Mammogram — right cranio-caudal. Patient age 55.
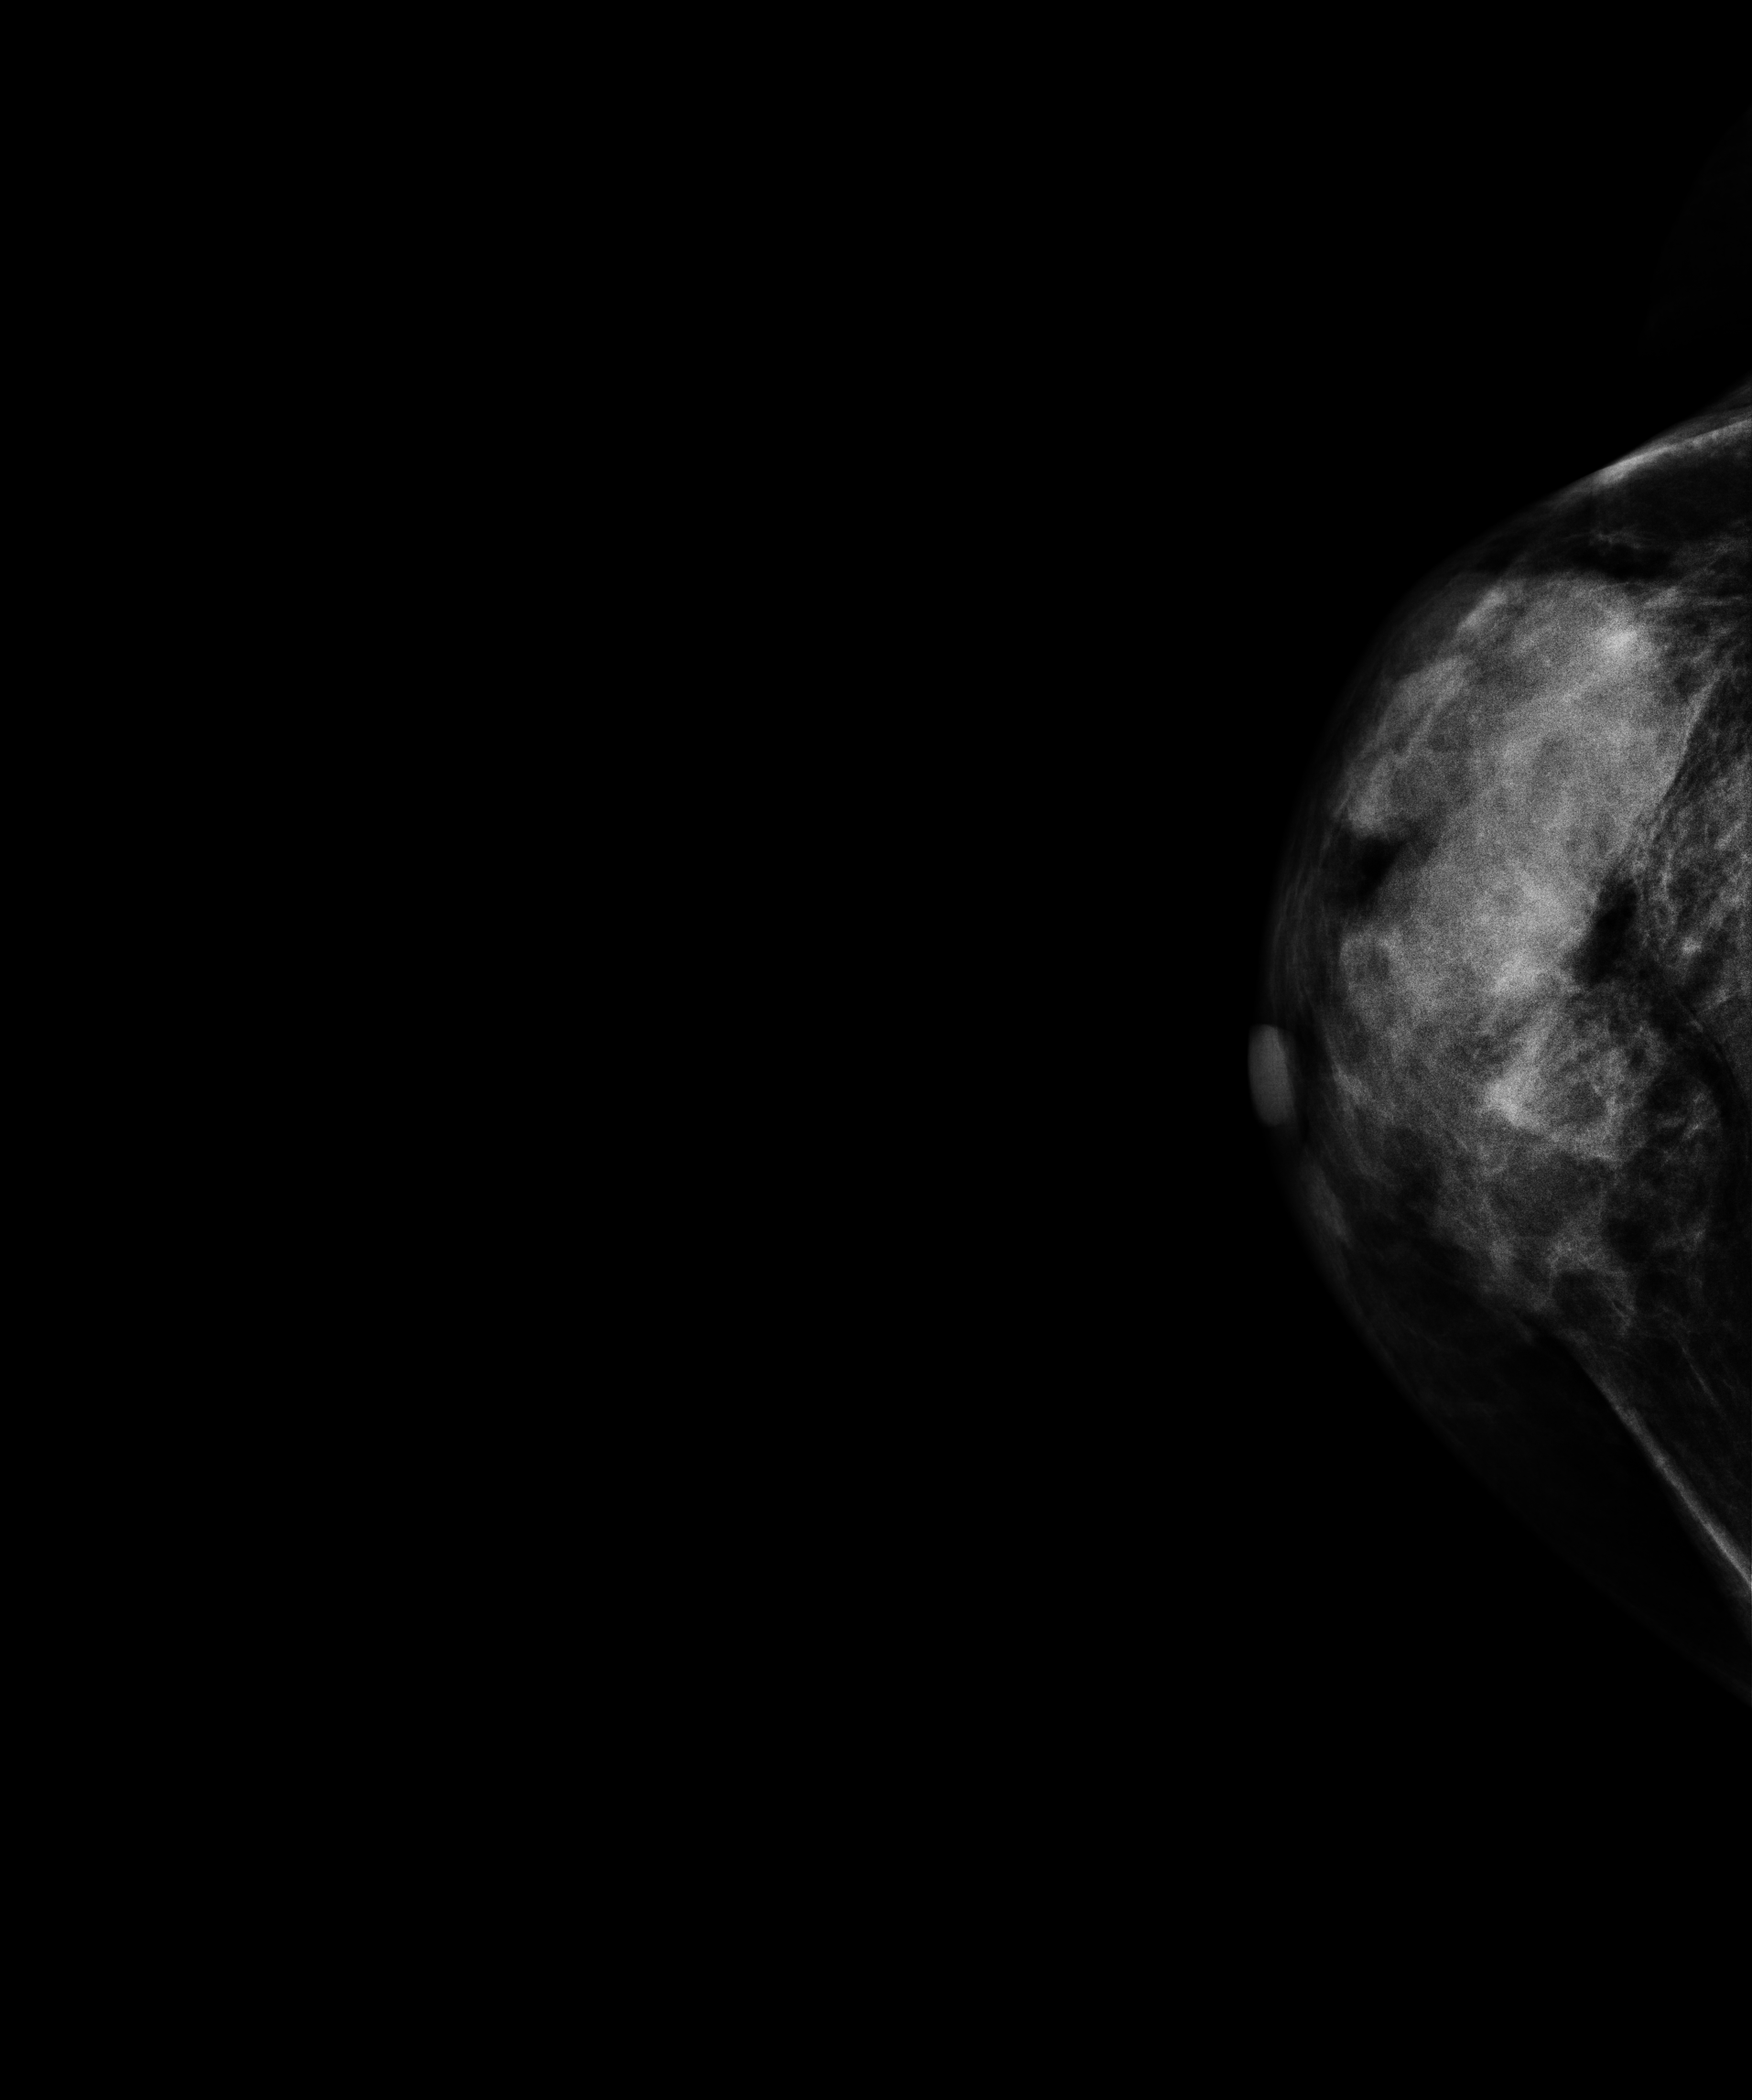
This breast has a mass and calcifications, histologically confirmed malignant.